CC mammogram of the left breast. 50 y/o patient.
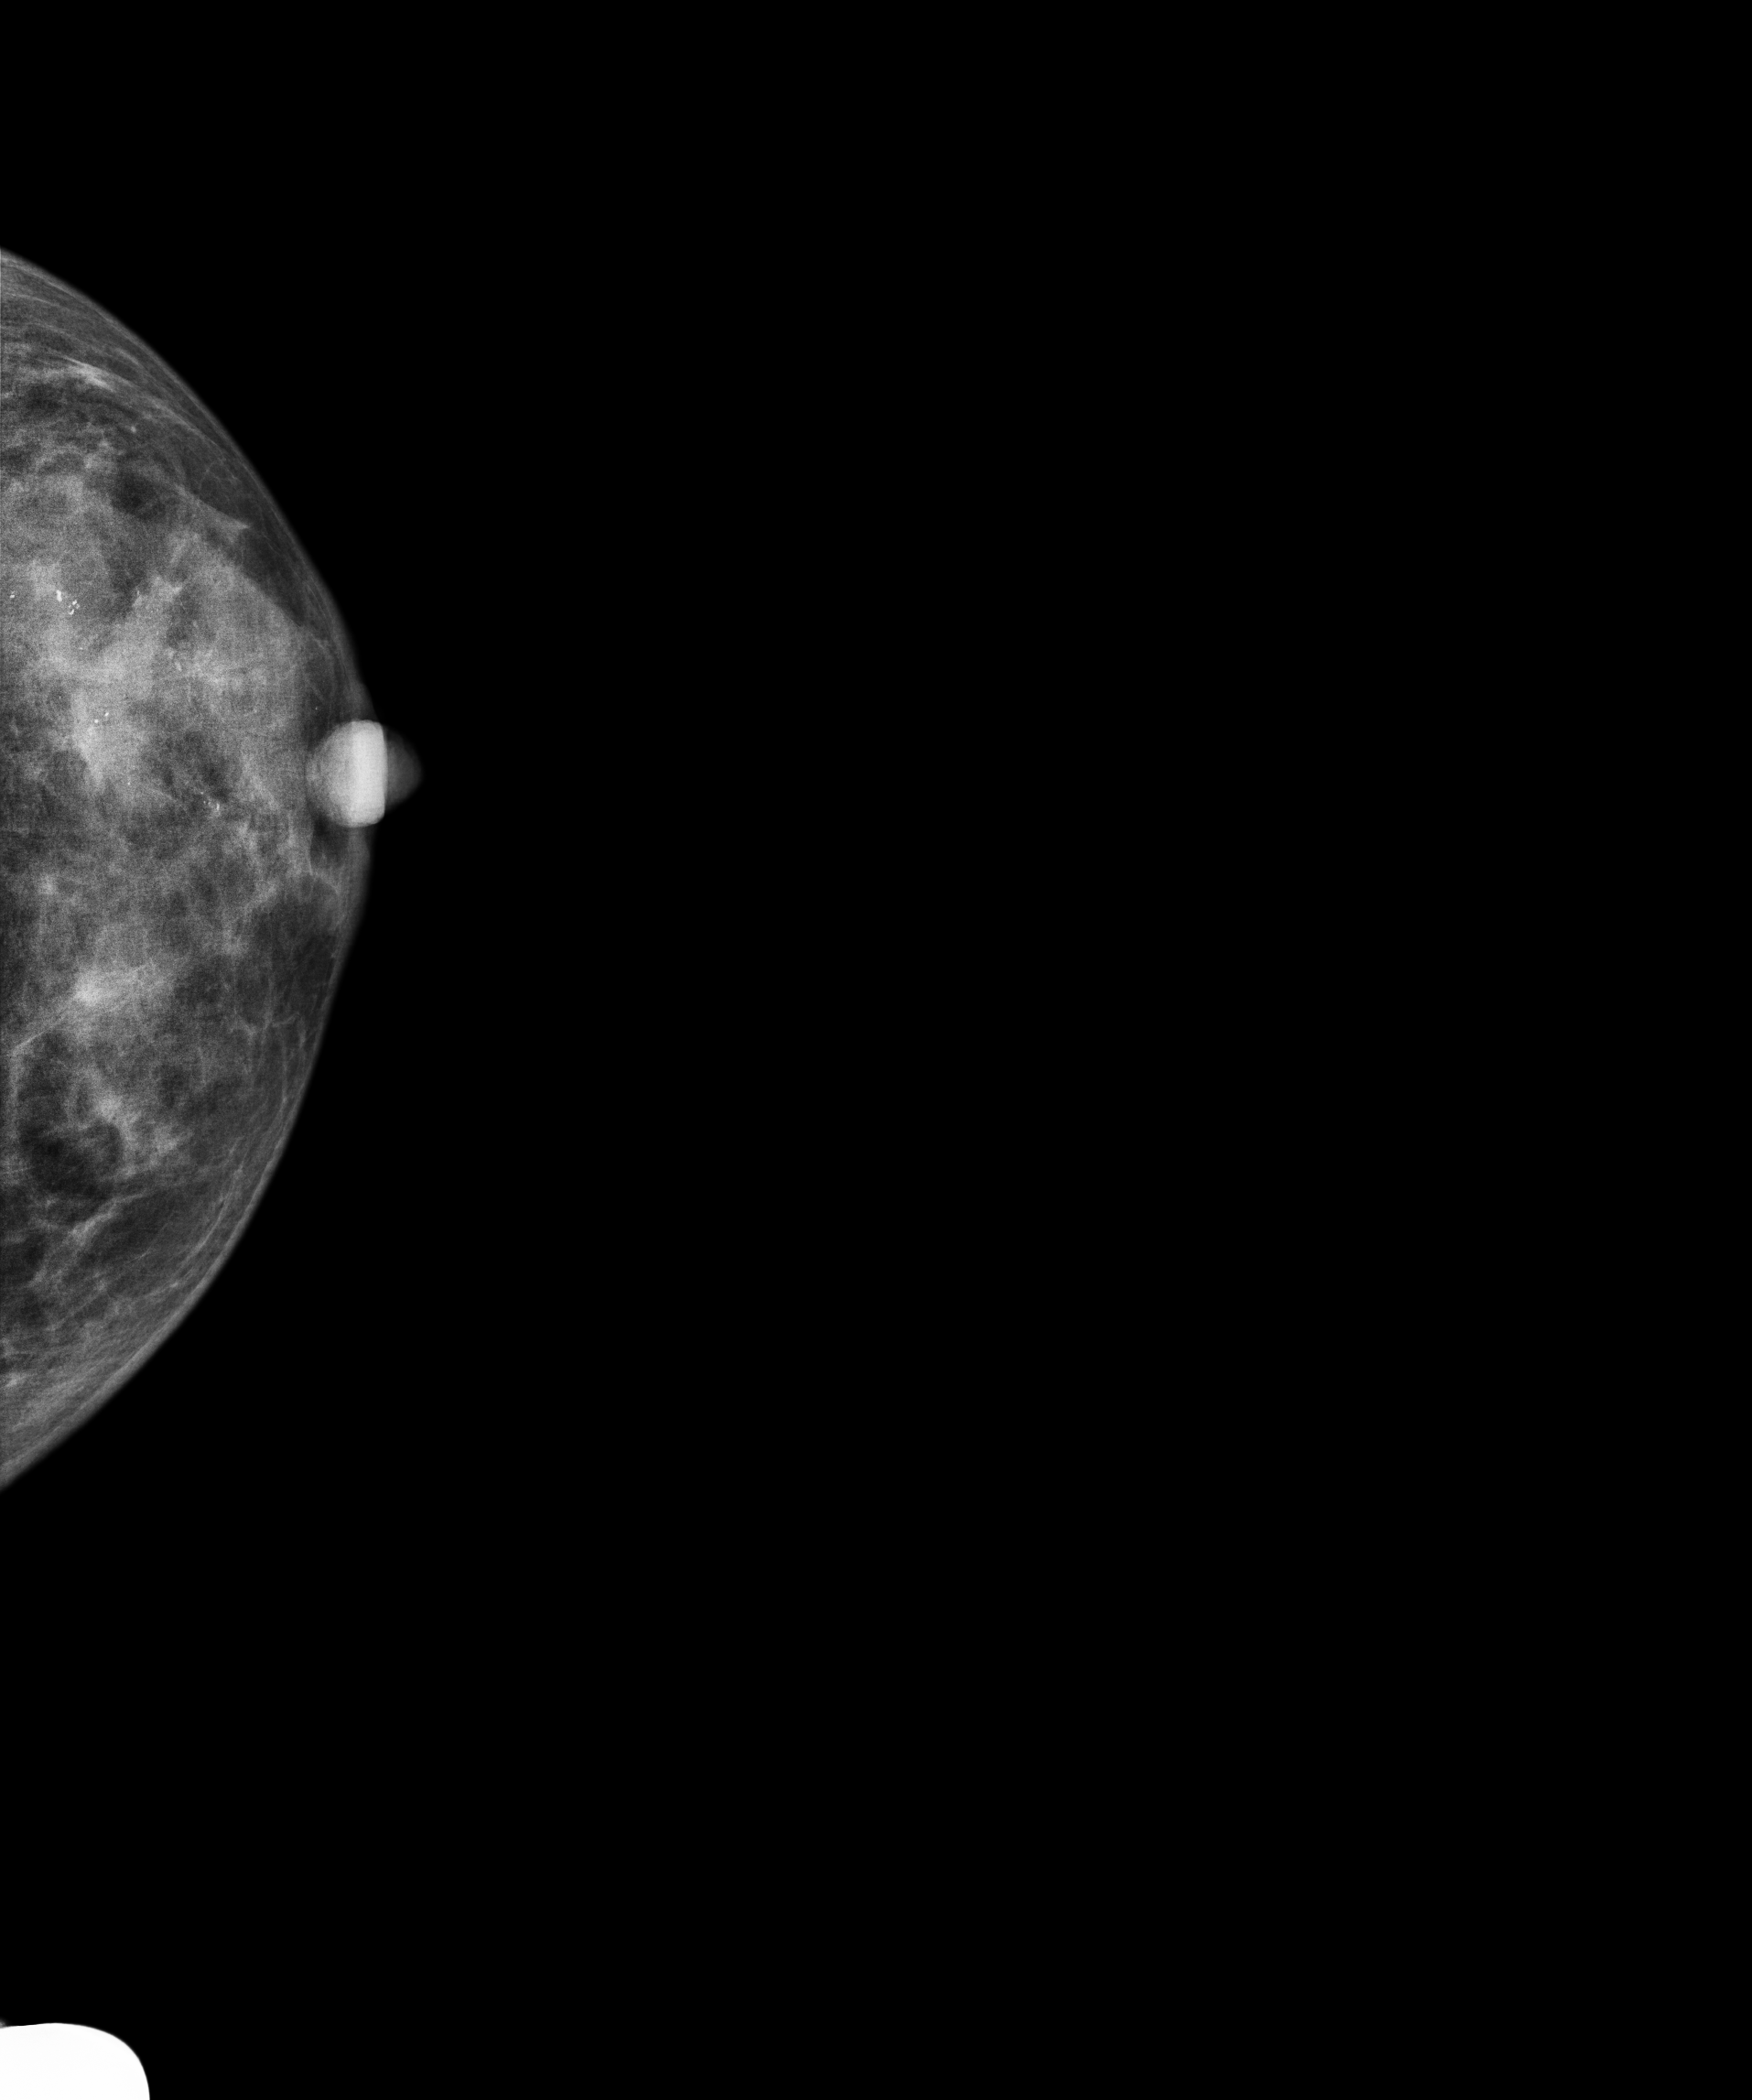
This breast has a mass and calcifications, biopsy-confirmed malignant. Molecular subtype: HER2-enriched.